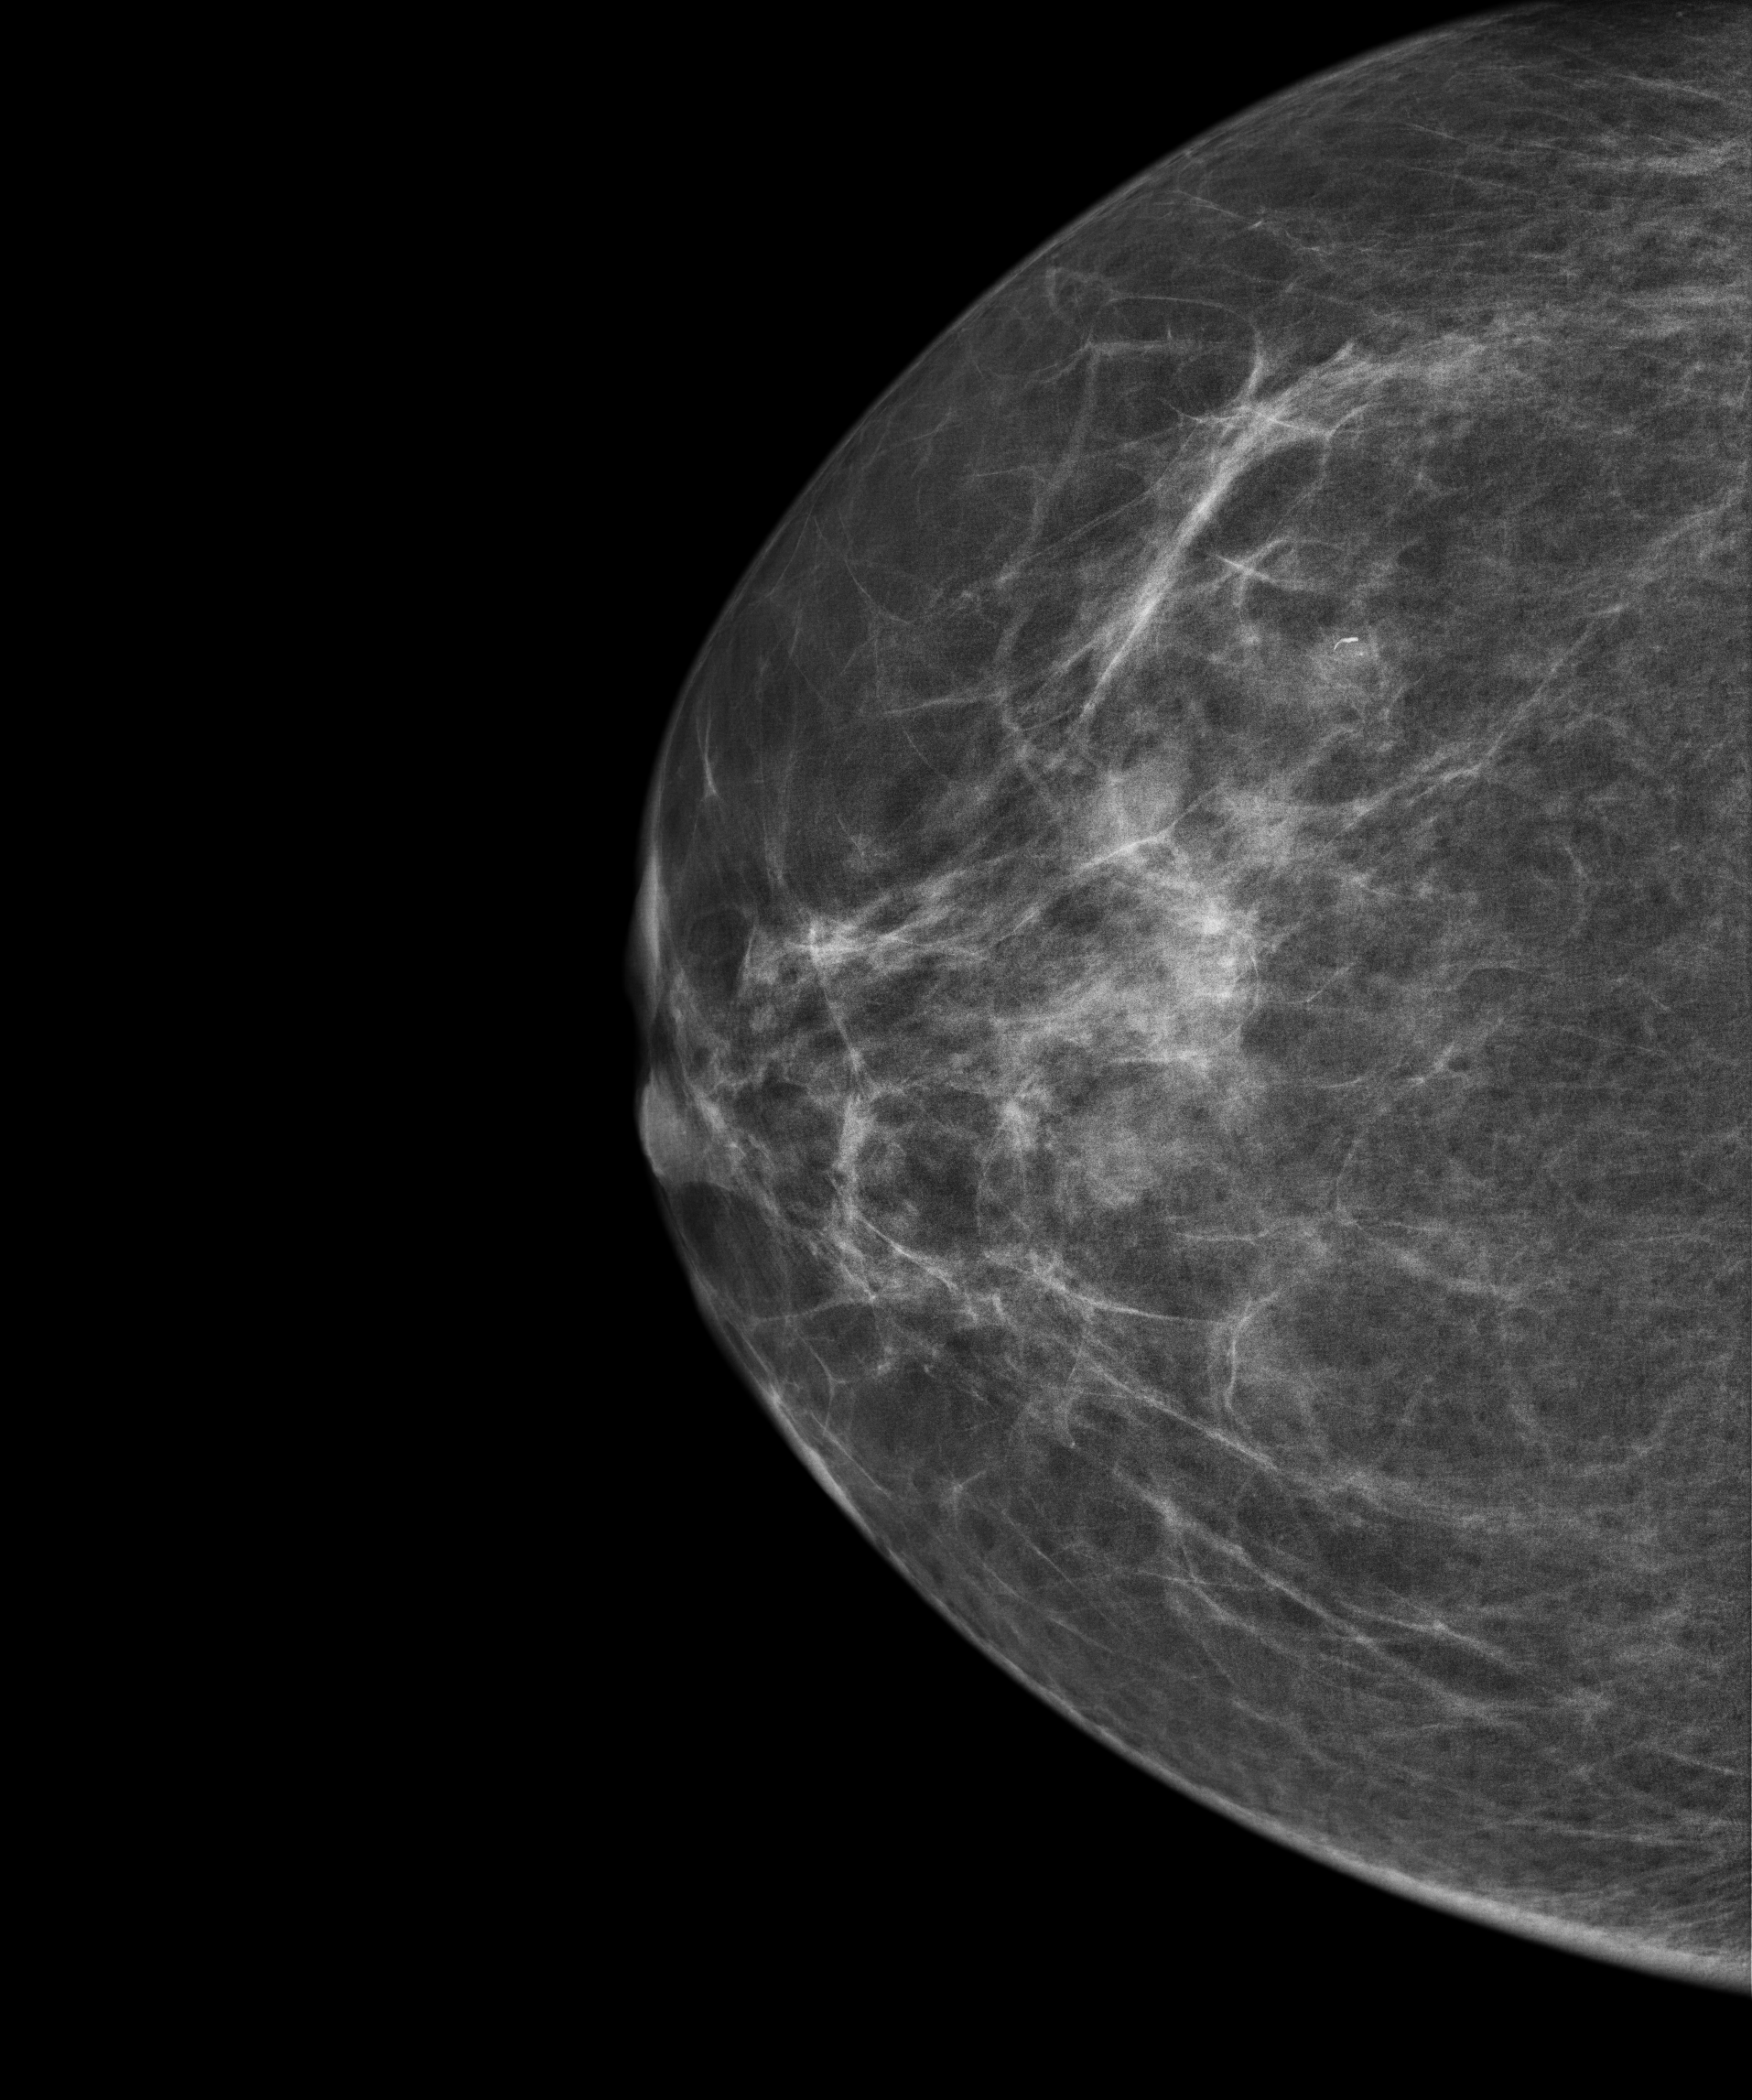
Digital mammography. Right breast, CC projection. 58 y/o patient.
Contralateral breast — no documented abnormality on this side.